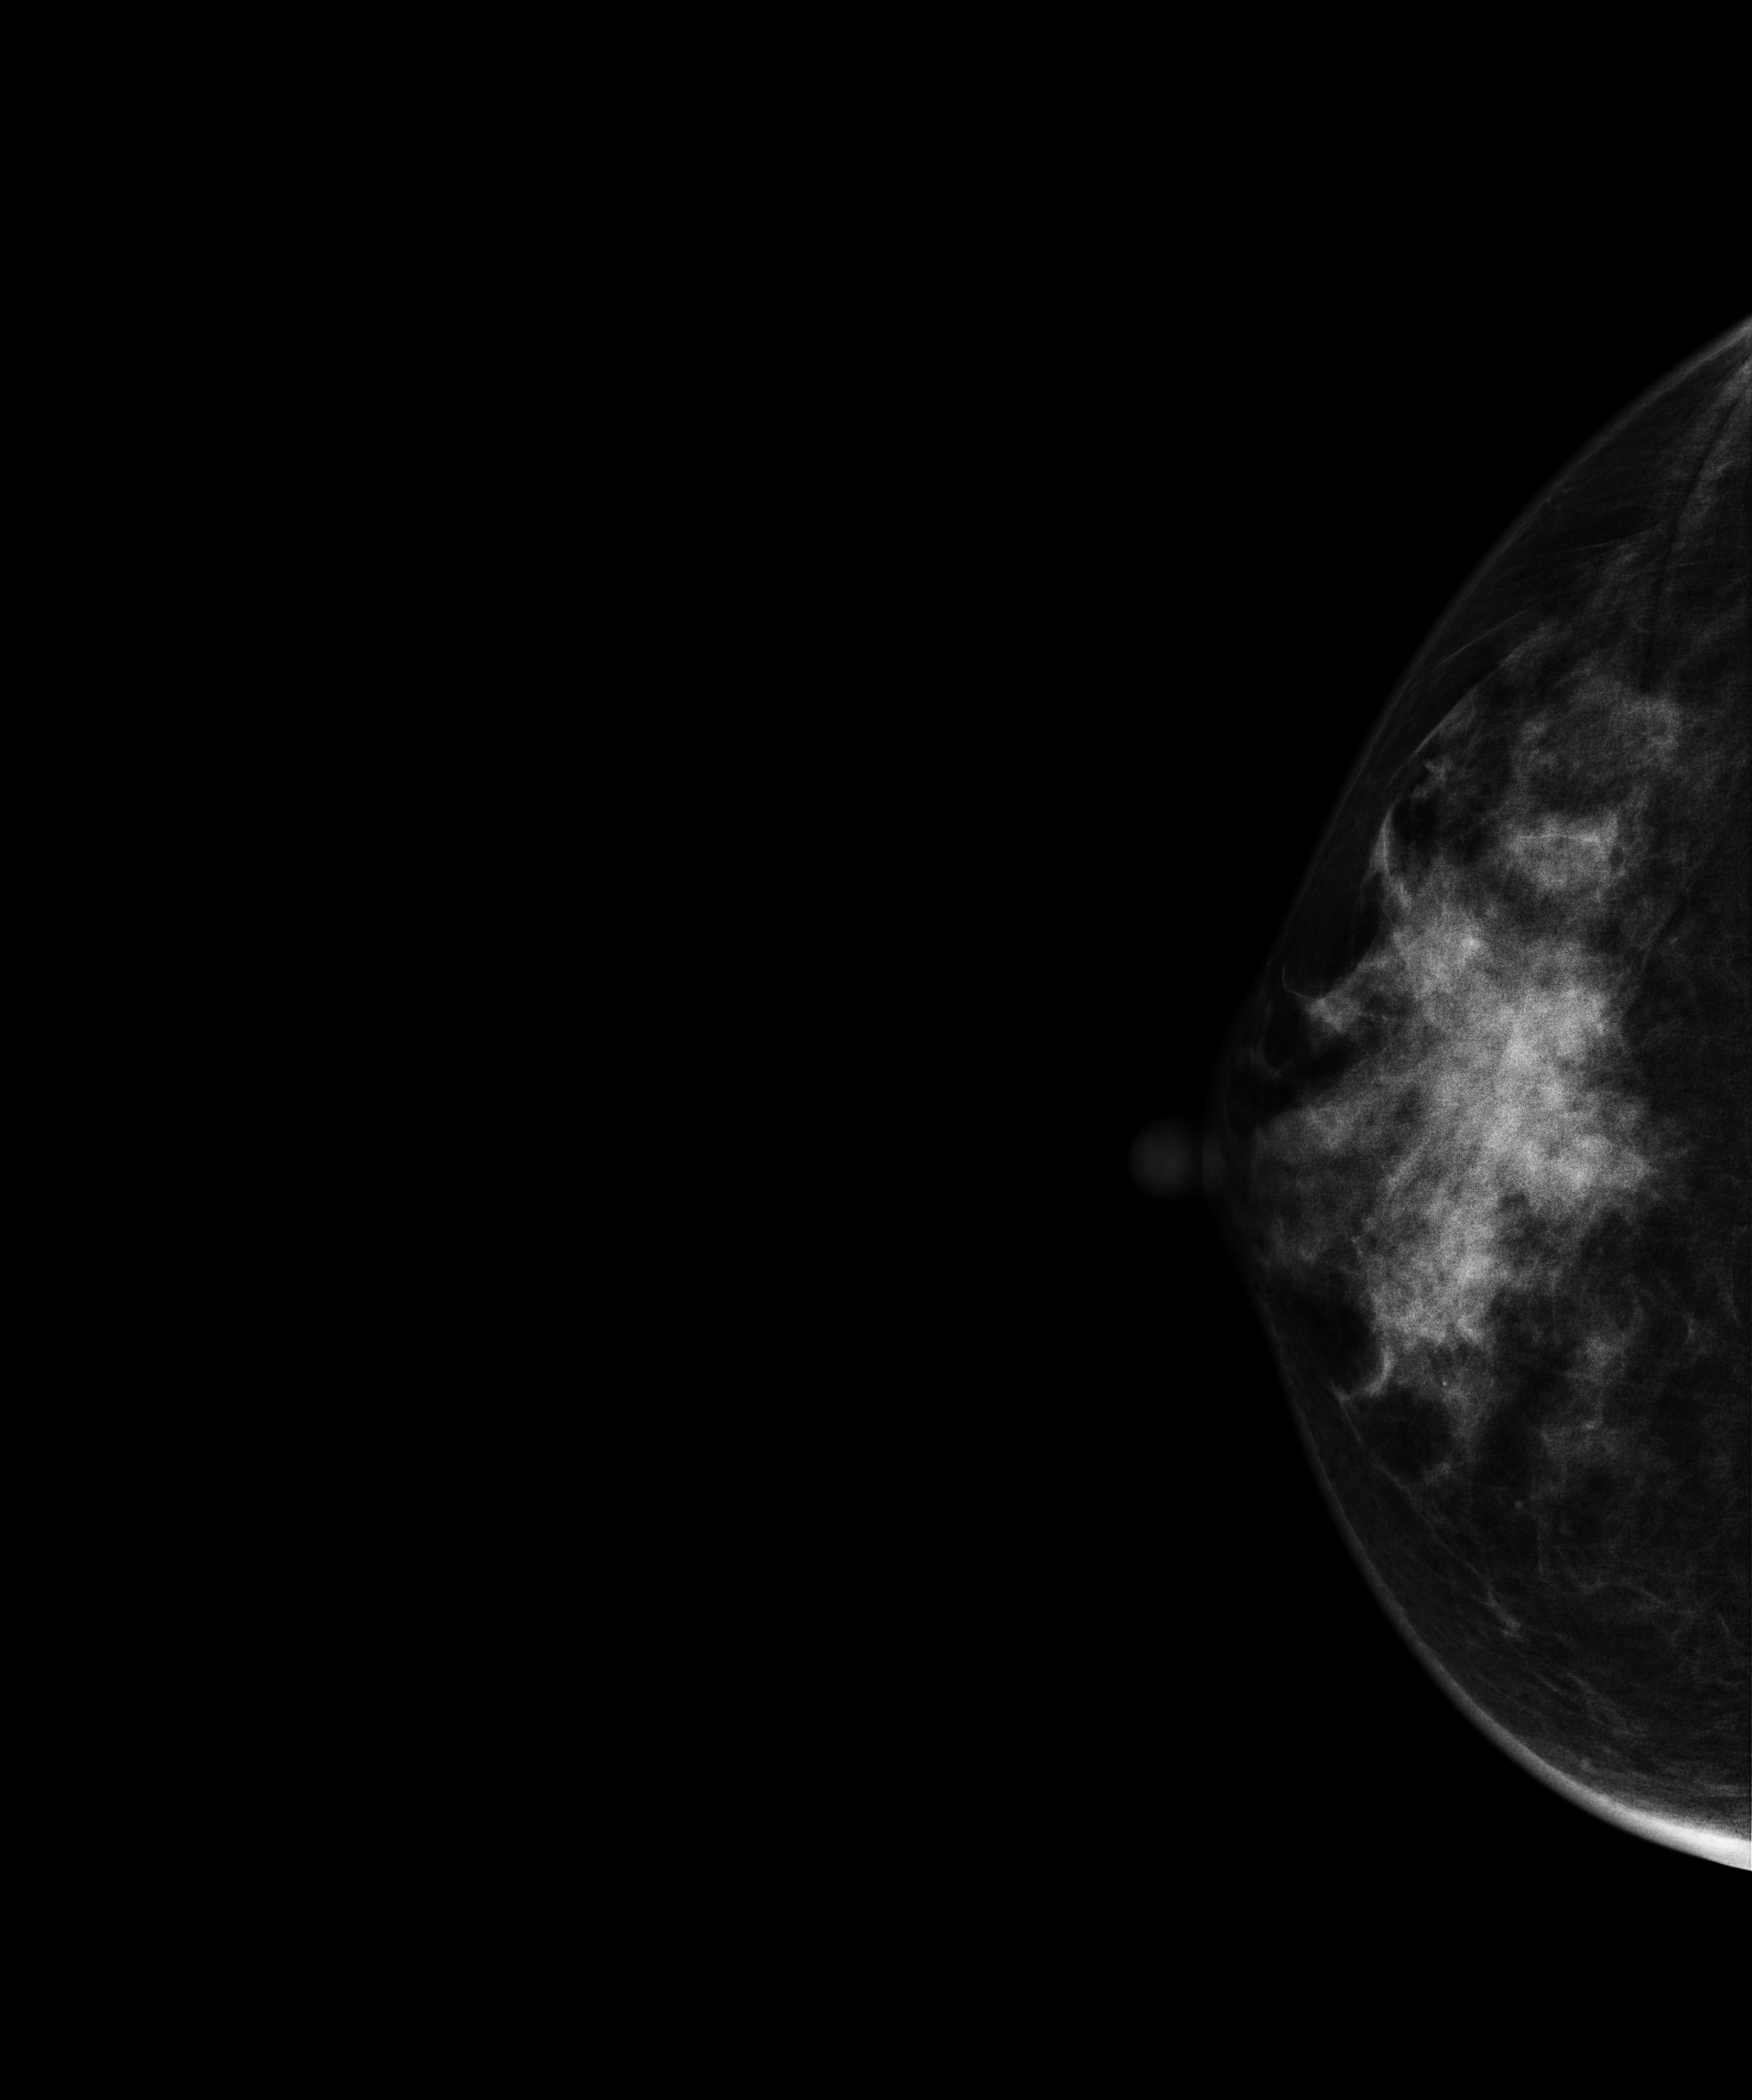
Digital mammography. Right breast, CC projection. 36 y/o patient.
This breast has a mass, biopsy-confirmed benign.